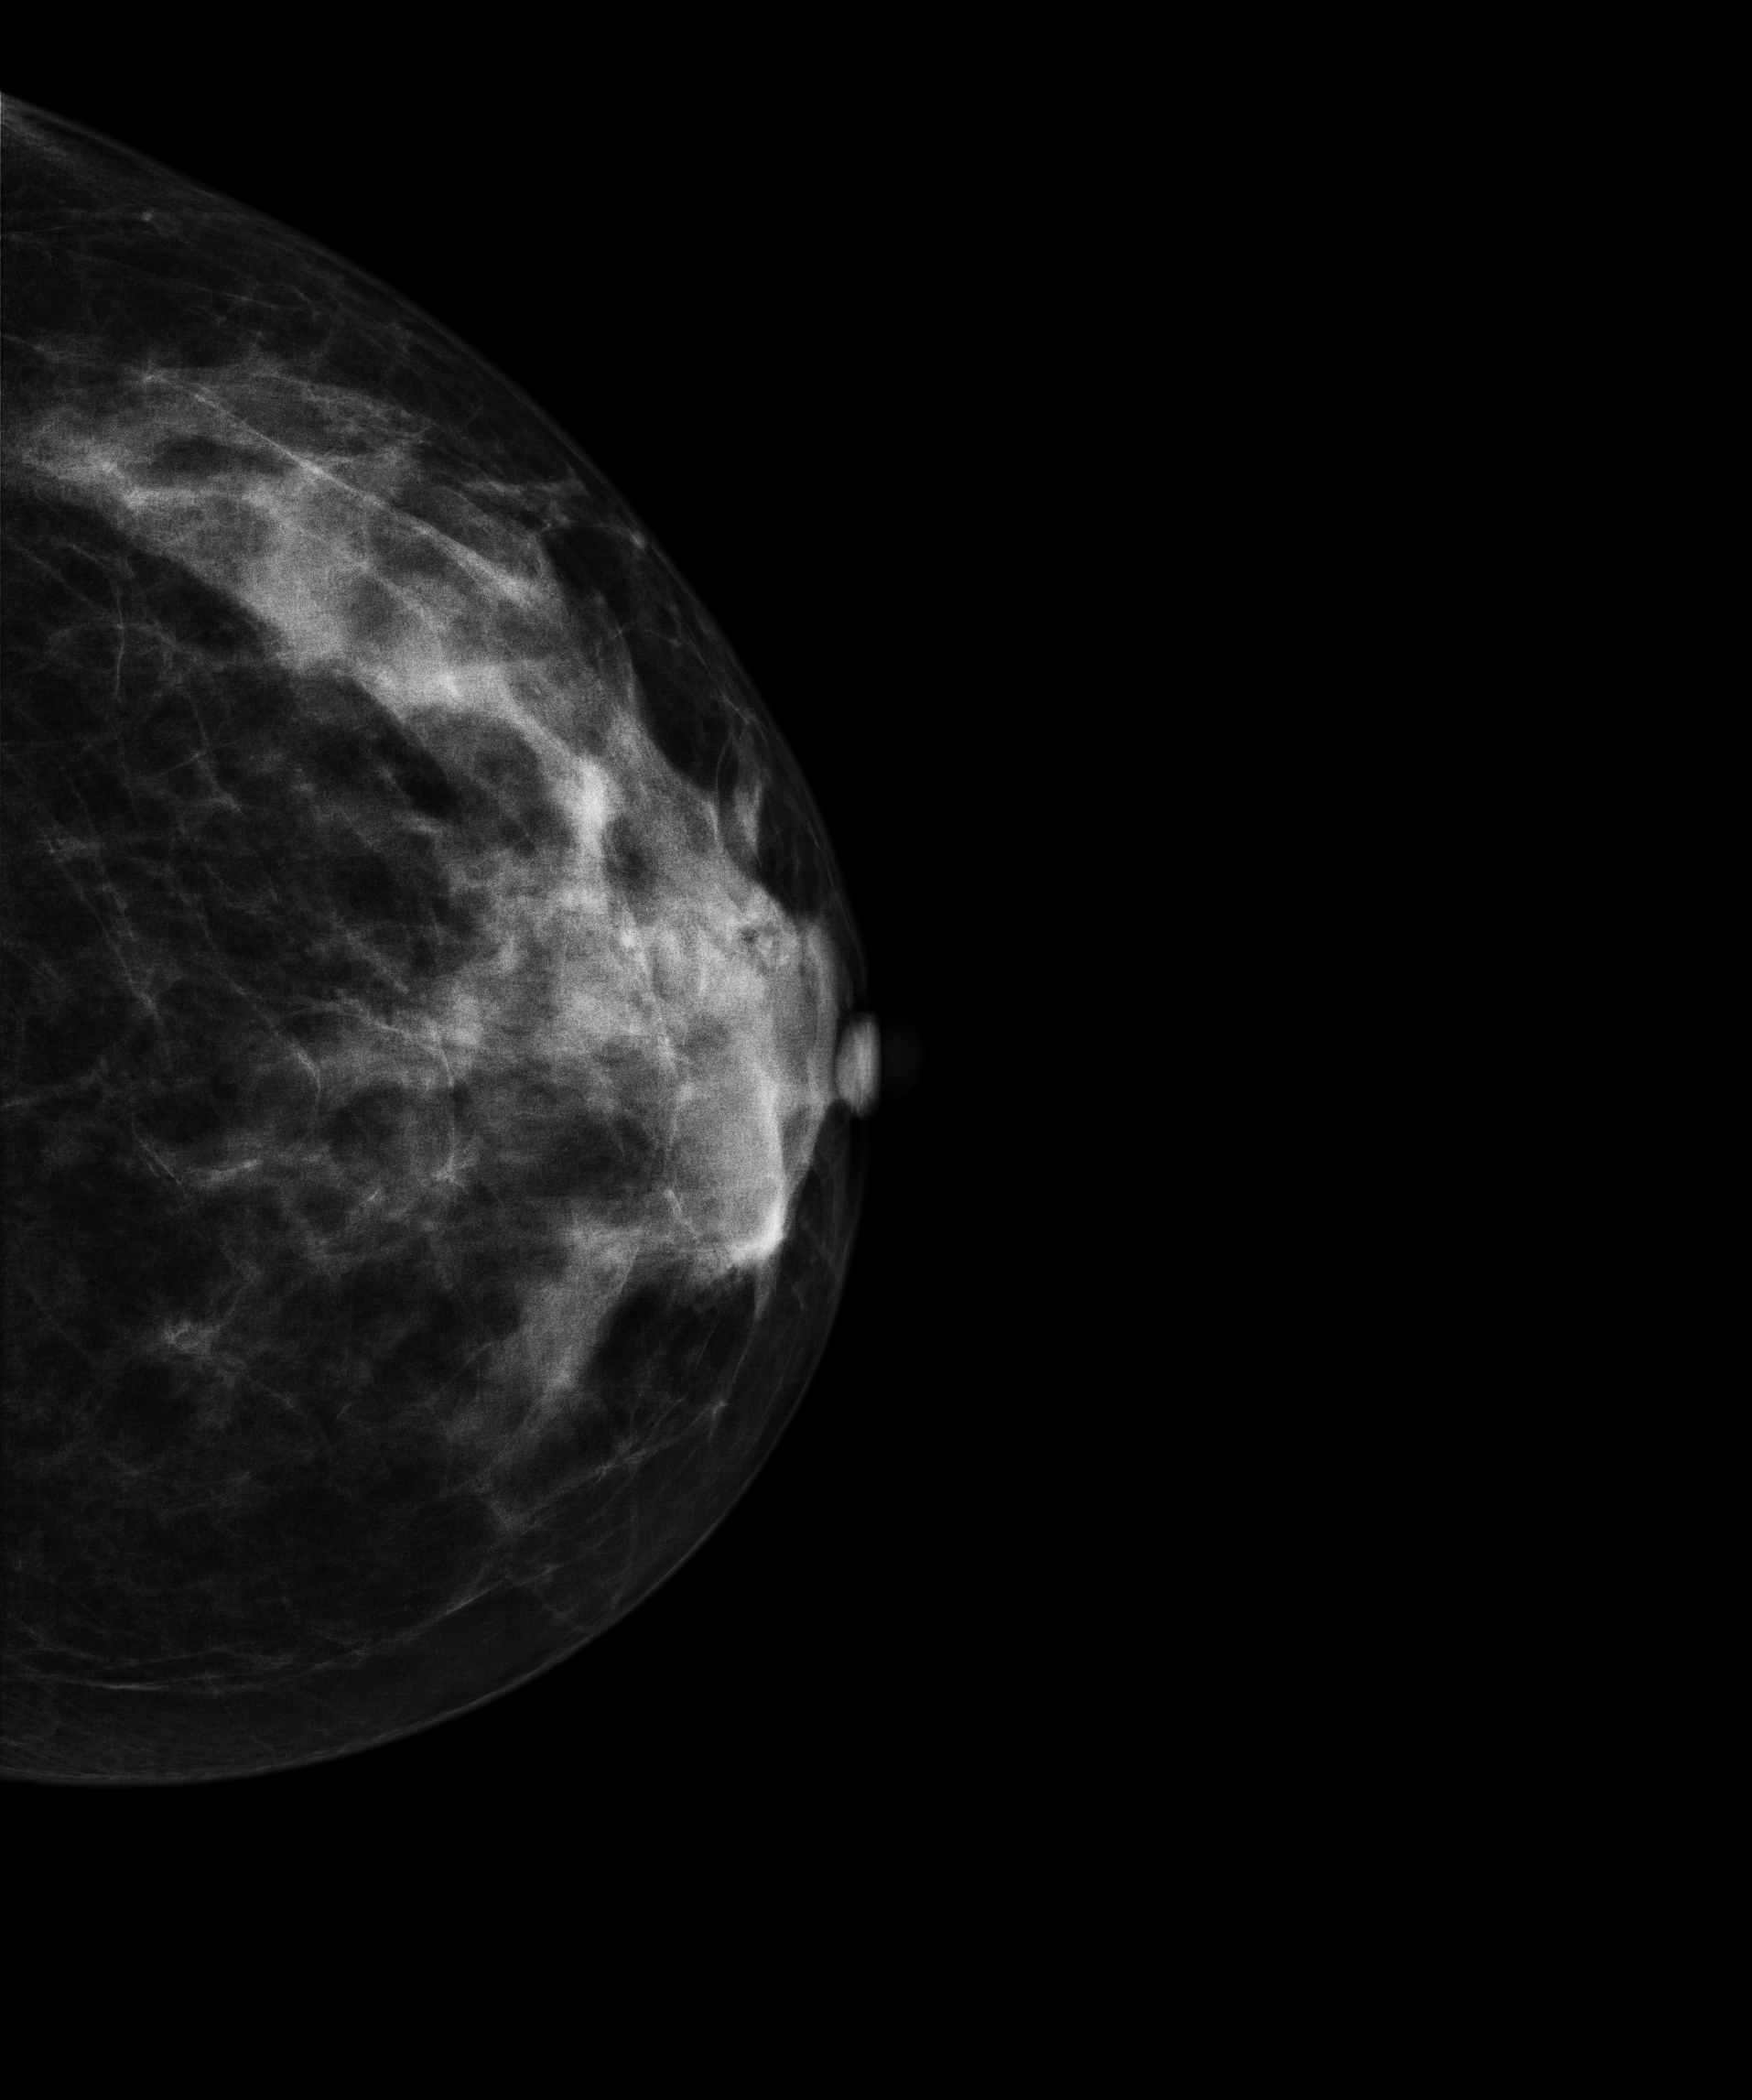
Left-breast mammogram, cranio-caudal. 42 y/o patient.
This breast has a mass, pathology-confirmed malignant.